Mammogram — left medio-lateral oblique. 41-year-old patient.
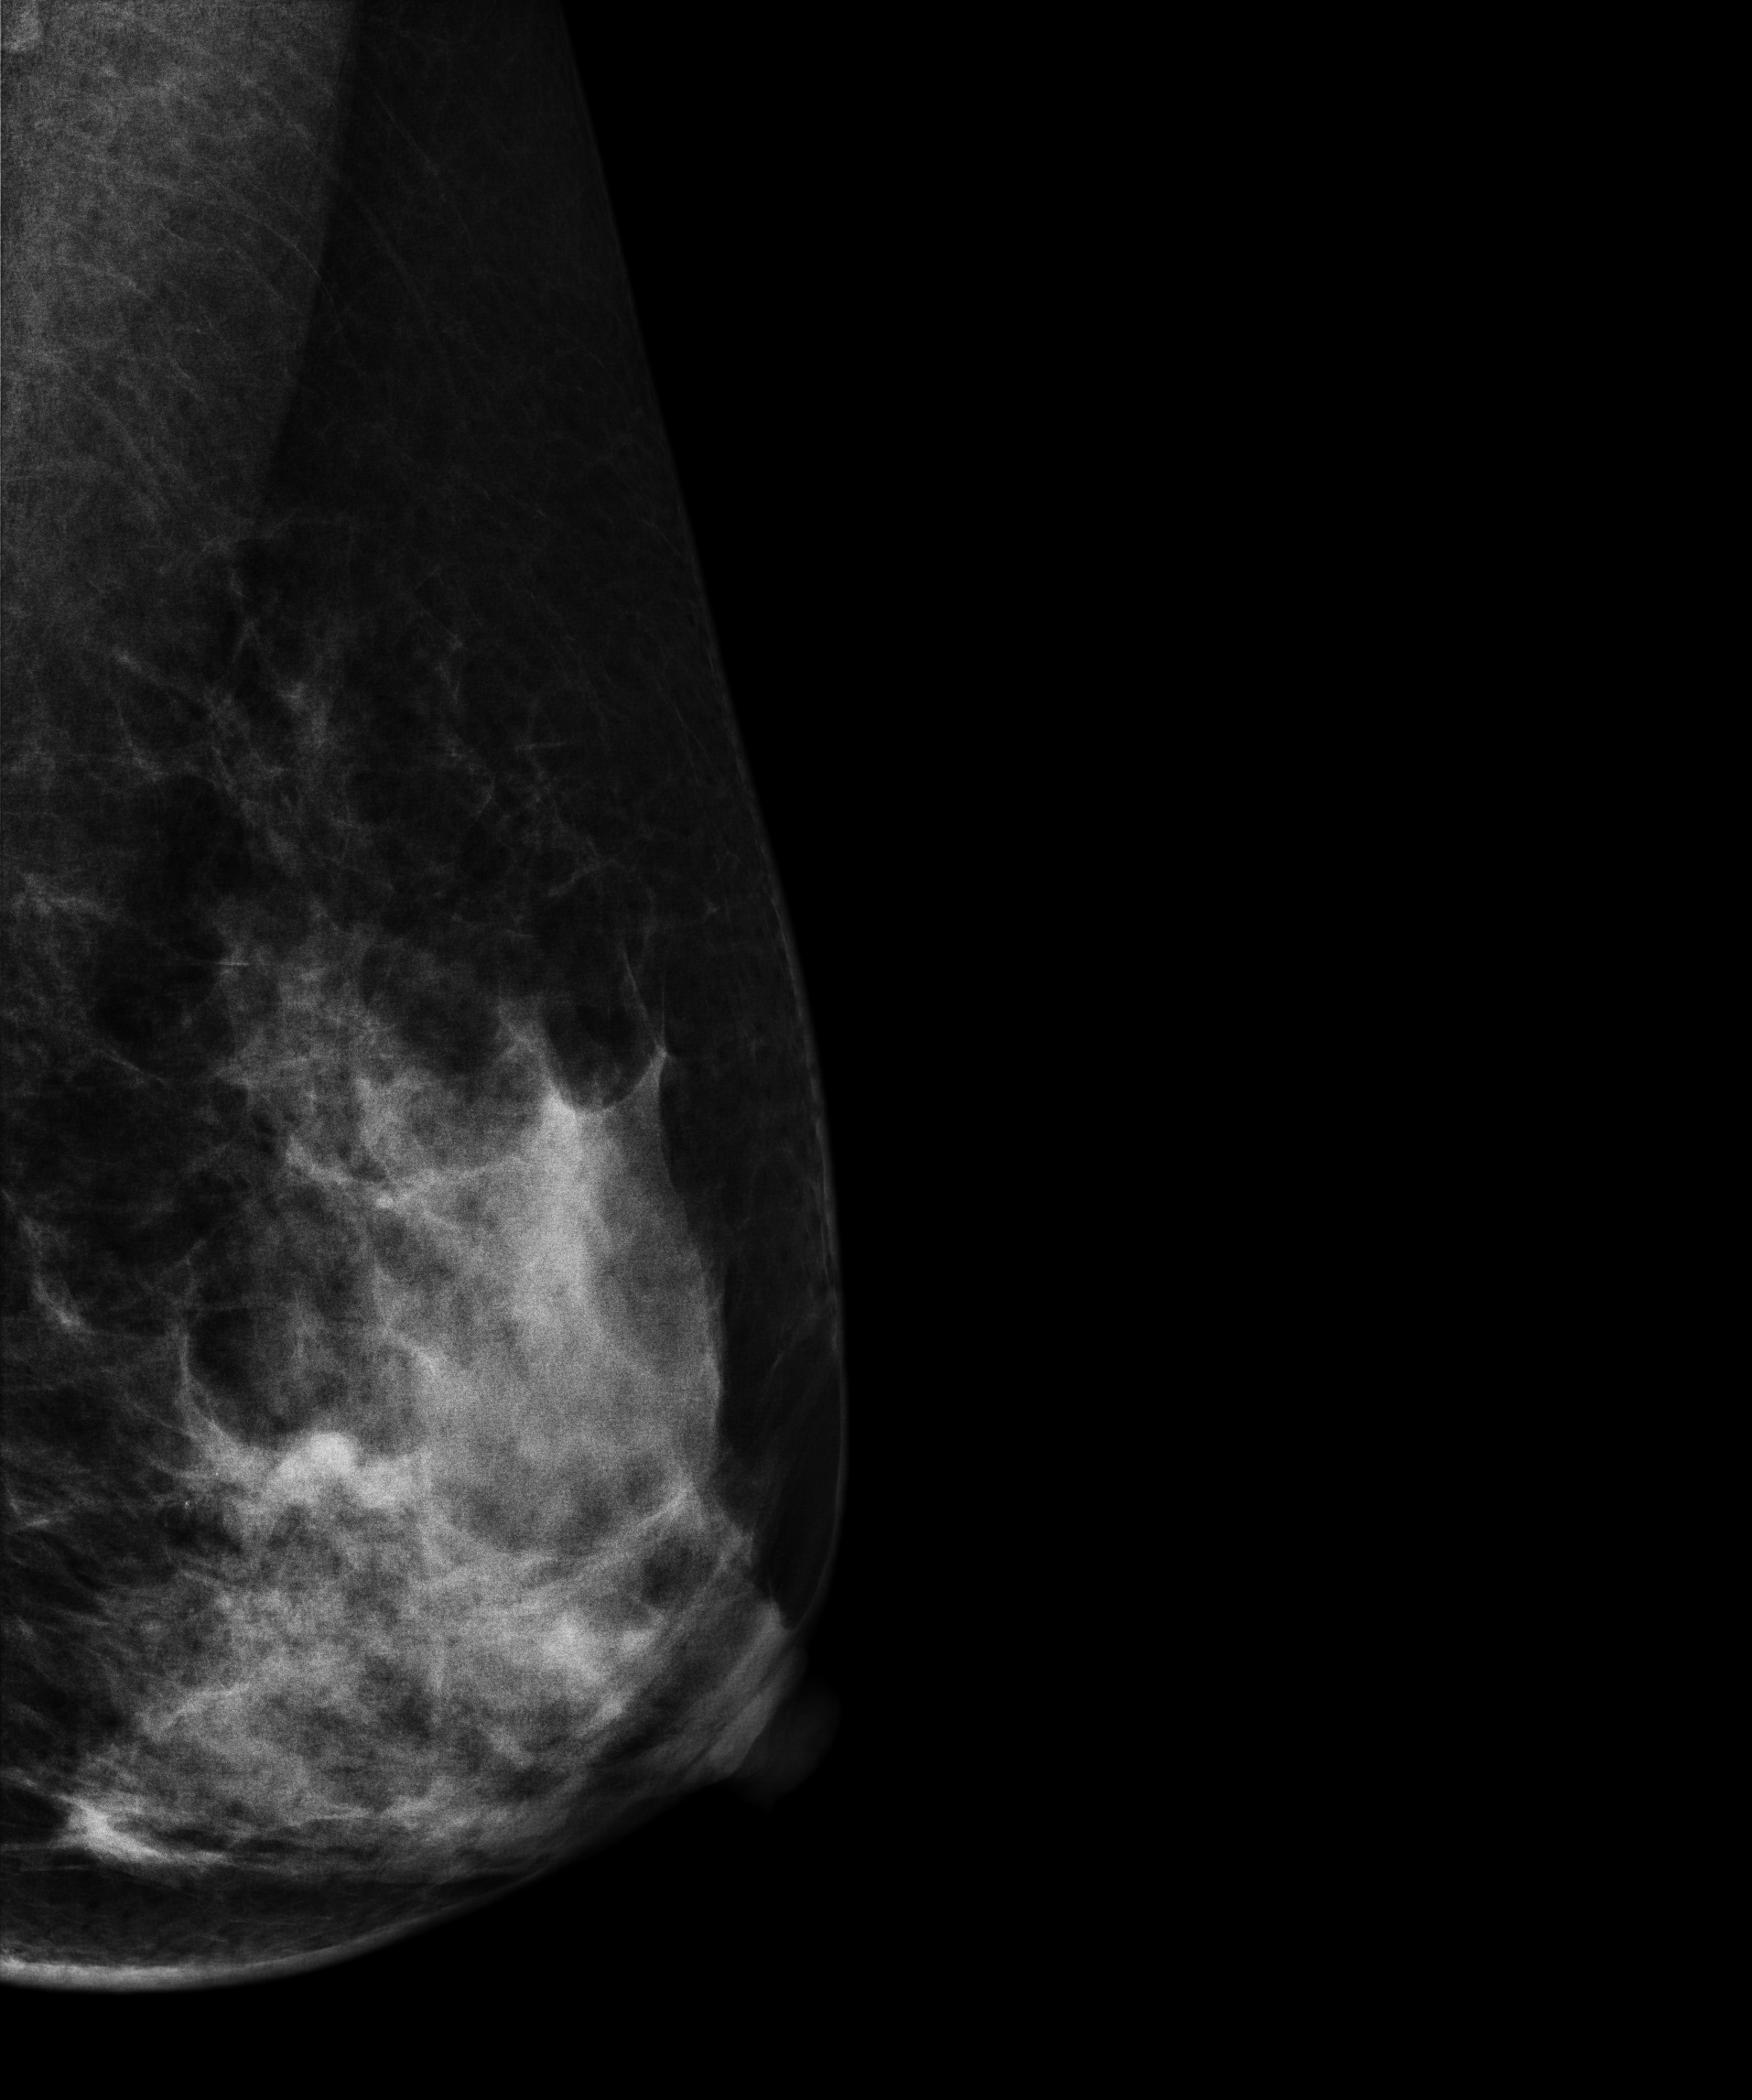
This breast has a mass, biopsy-confirmed malignant.